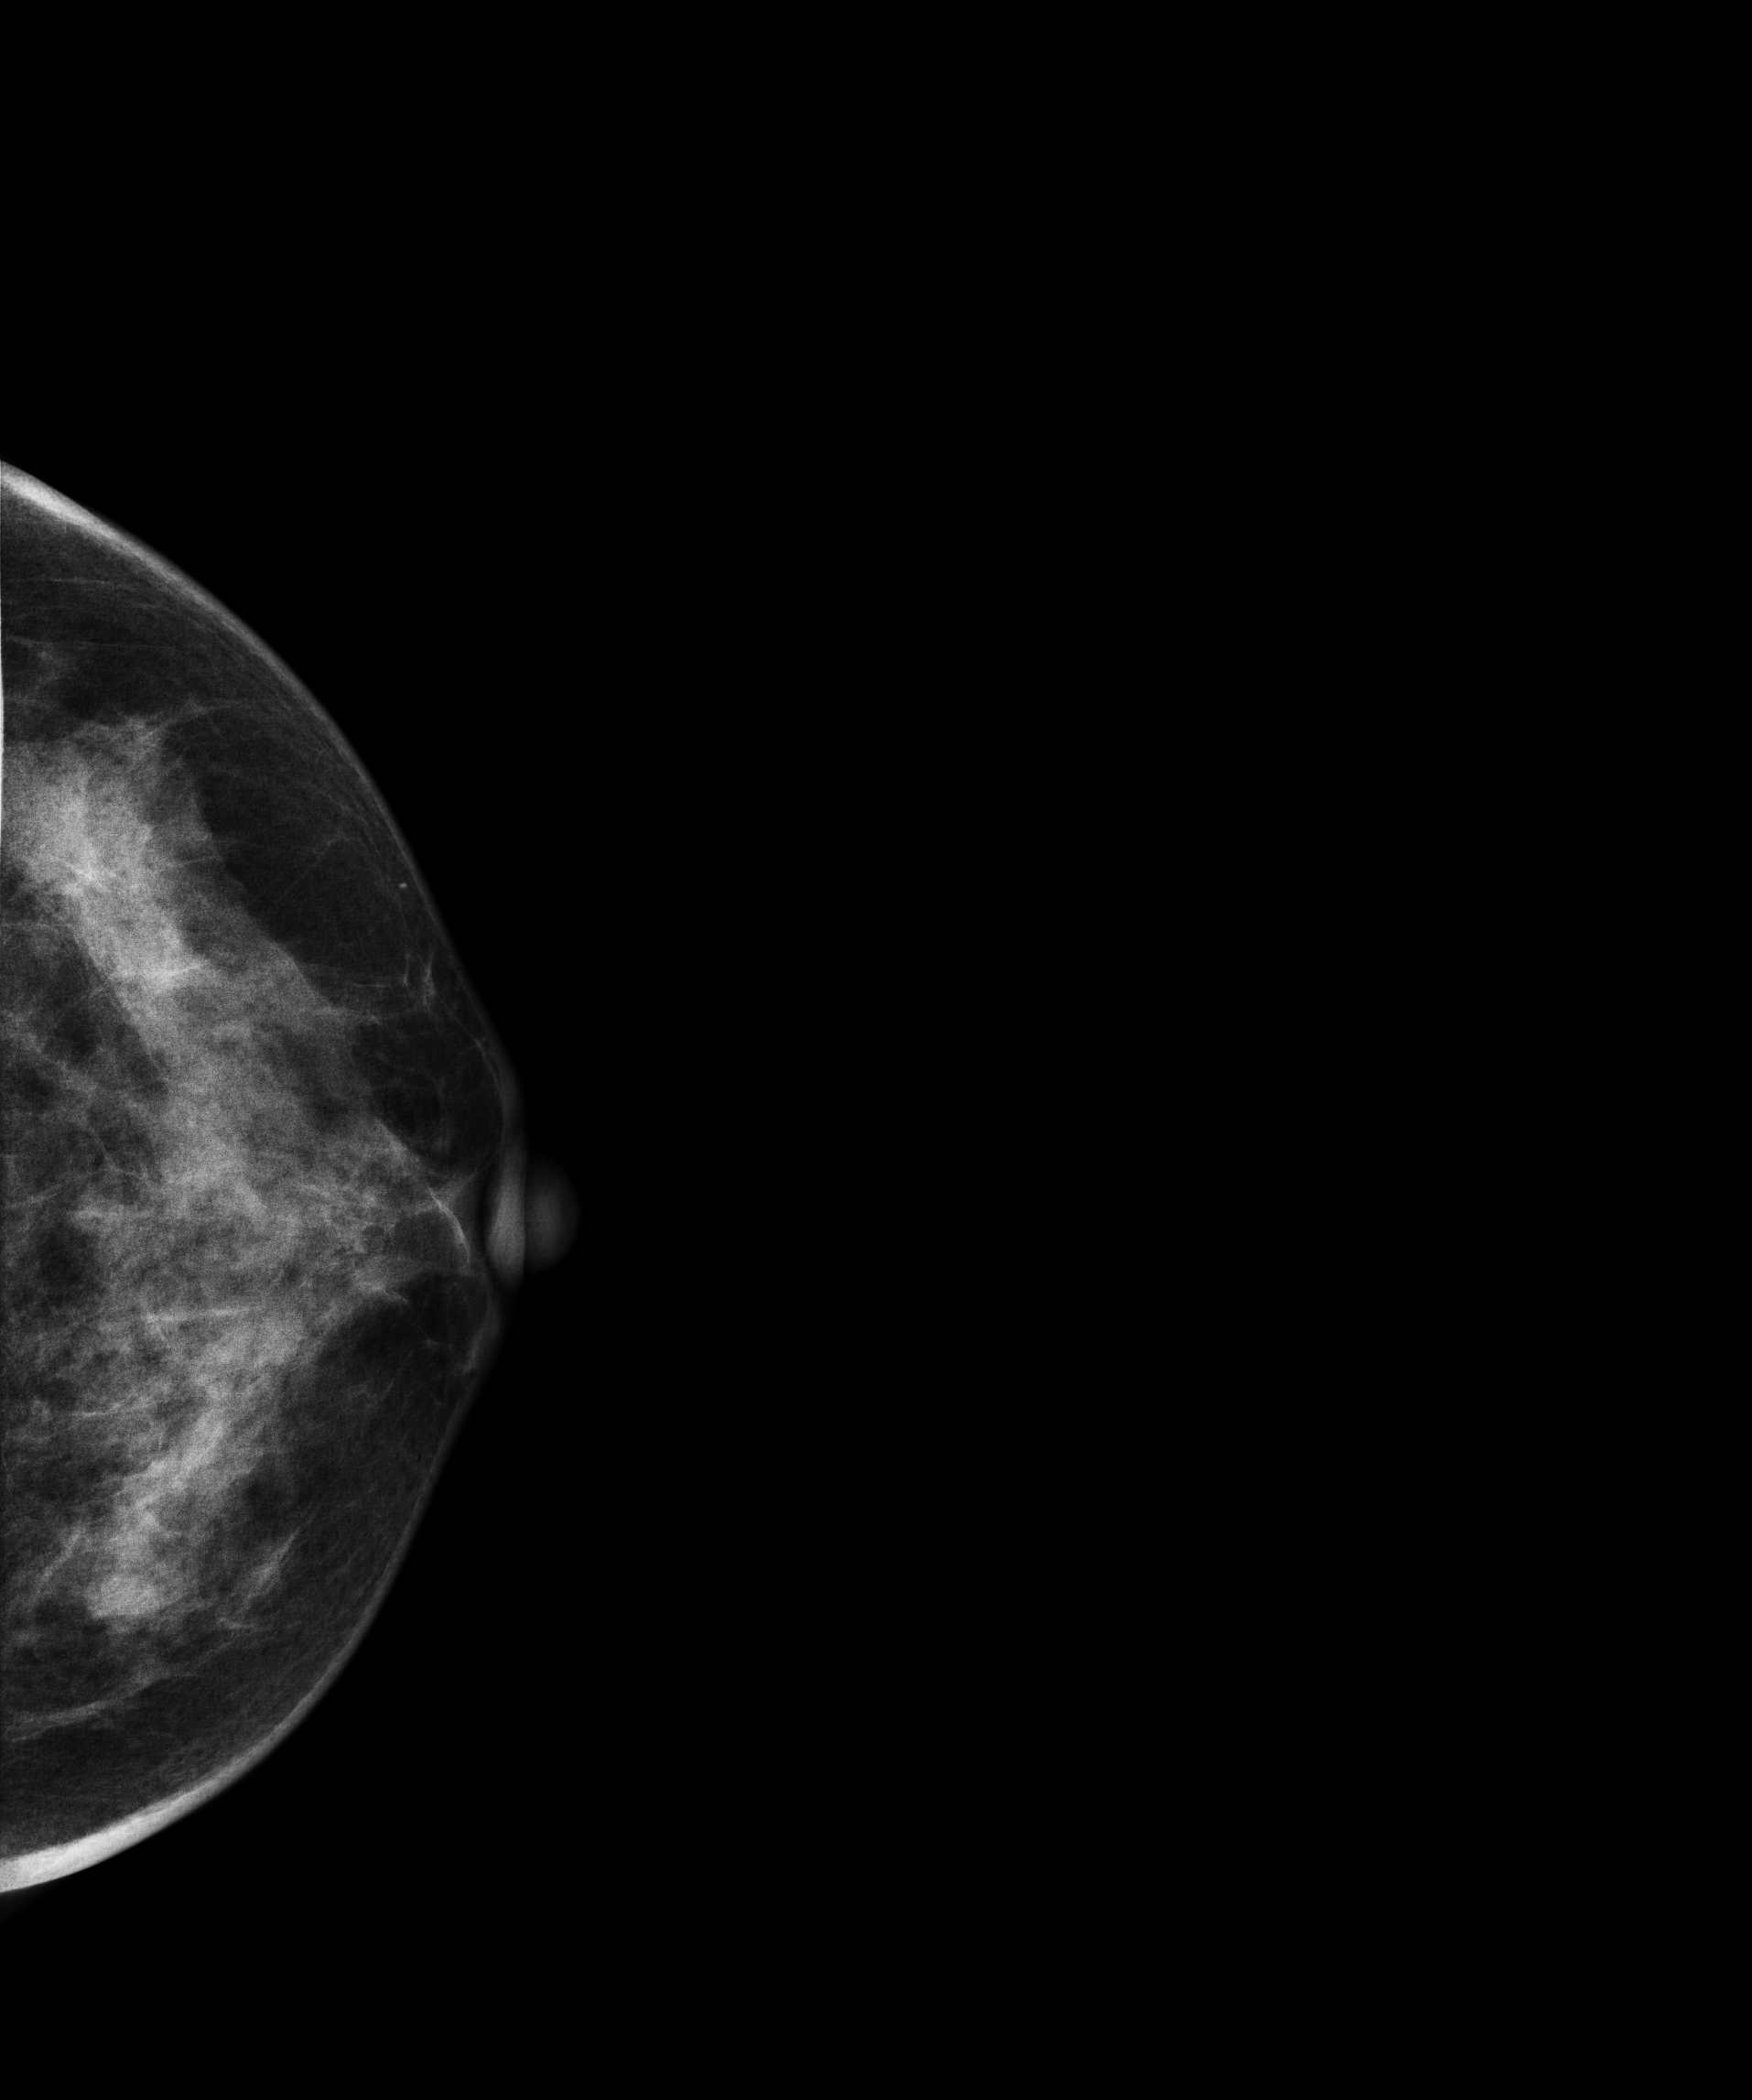
Digital mammography. Left breast, CC projection. Patient age 36.
Contralateral breast — no documented abnormality on this side.